Left-breast mammogram, cranio-caudal. 28-year-old patient.
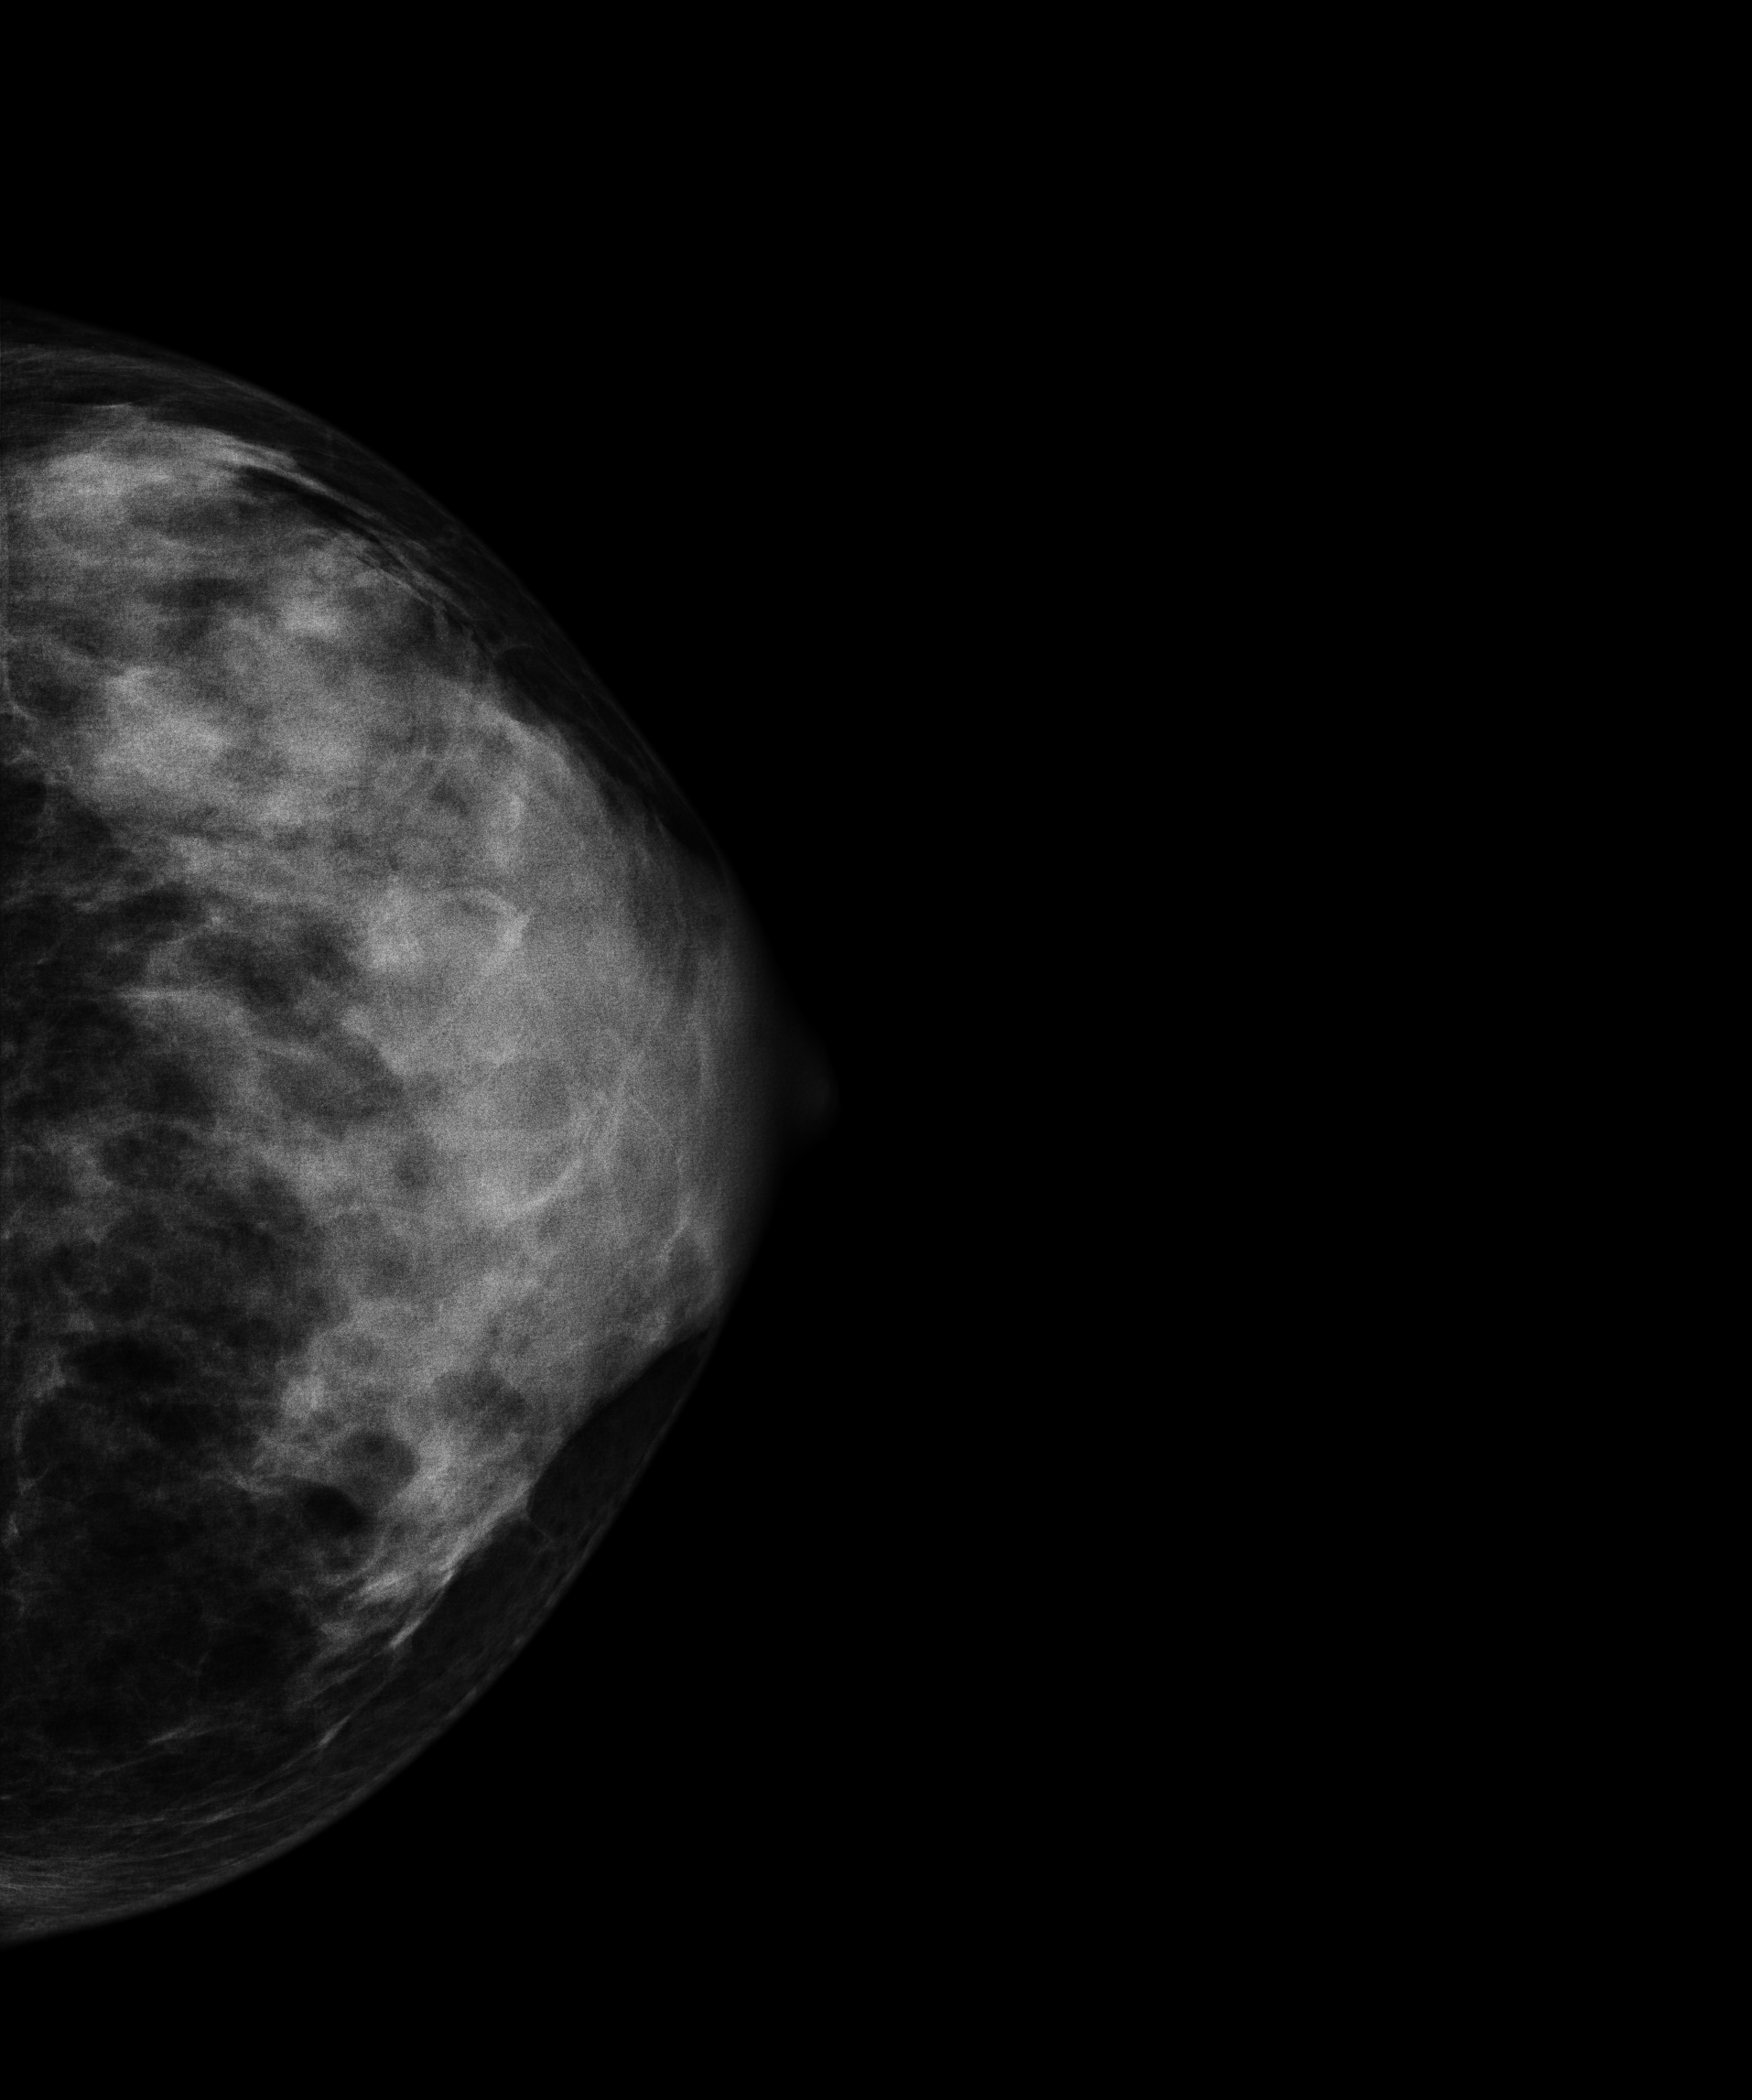
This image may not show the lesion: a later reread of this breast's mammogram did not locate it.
This breast has a mass, biopsy-confirmed benign.